Right-breast mammogram, cranio-caudal. Patient age 62.
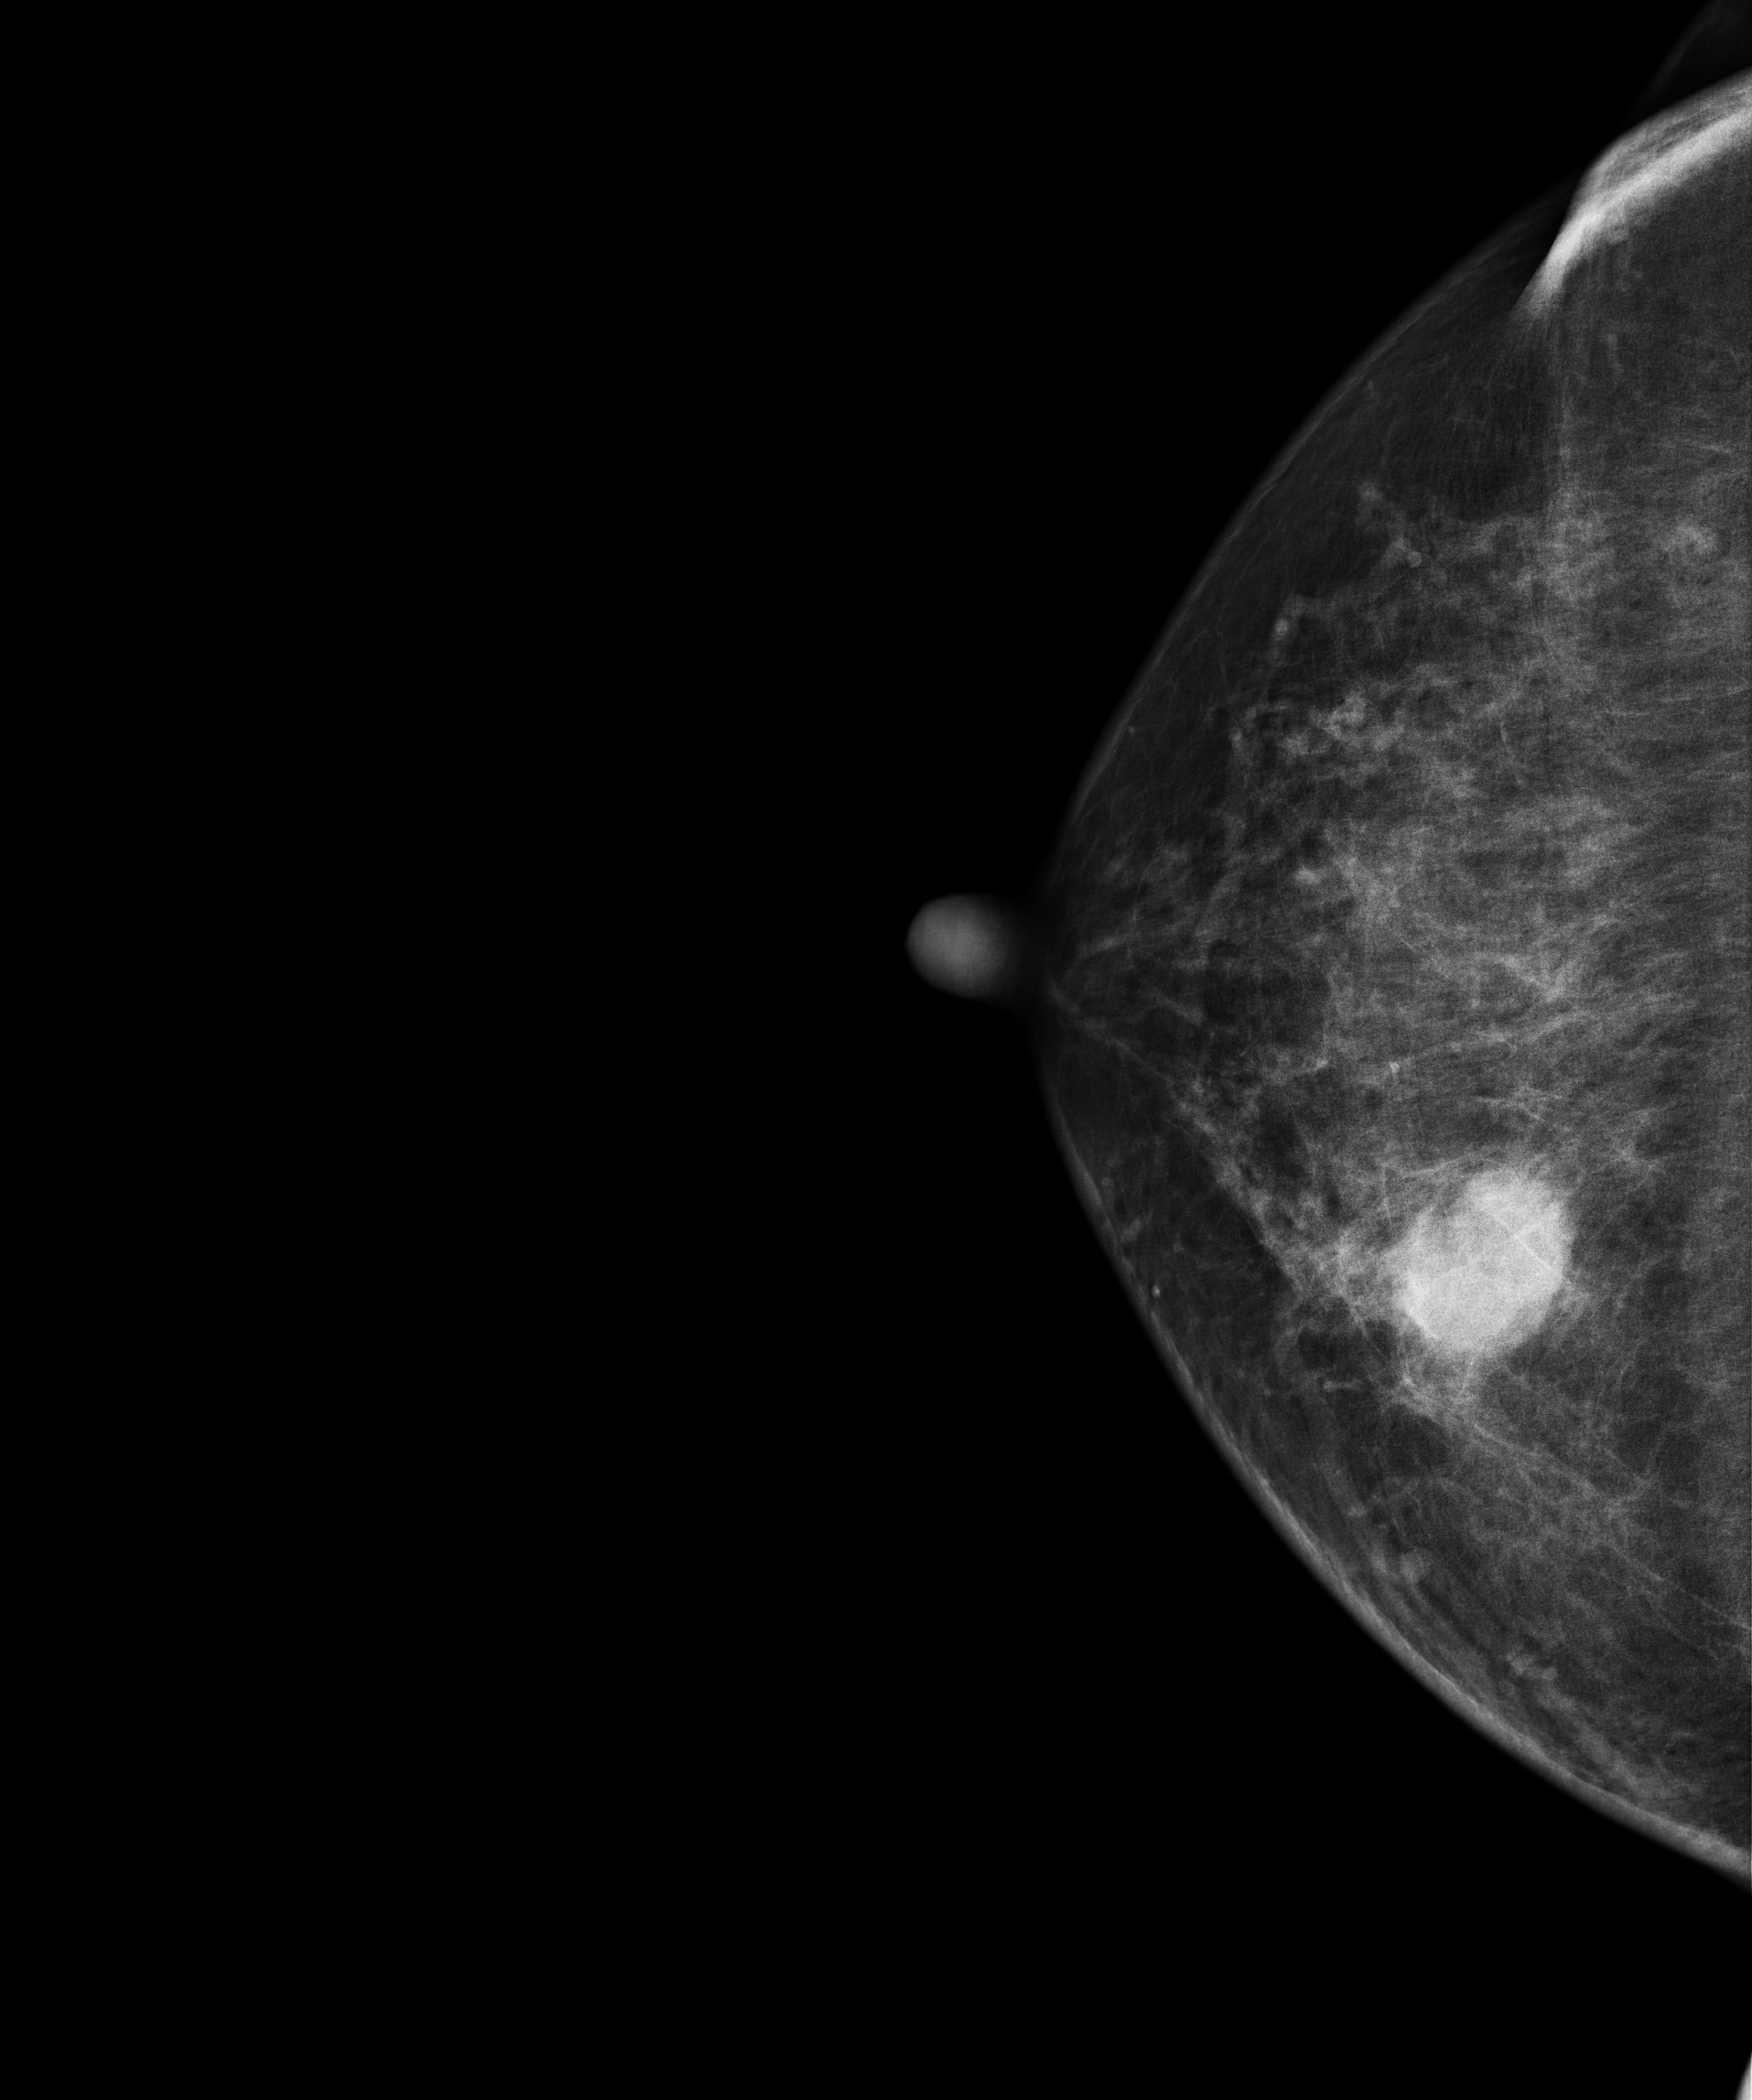
This breast has a mass, biopsy-proven malignant.